Left-breast mammogram, medio-lateral oblique. 56-year-old patient.
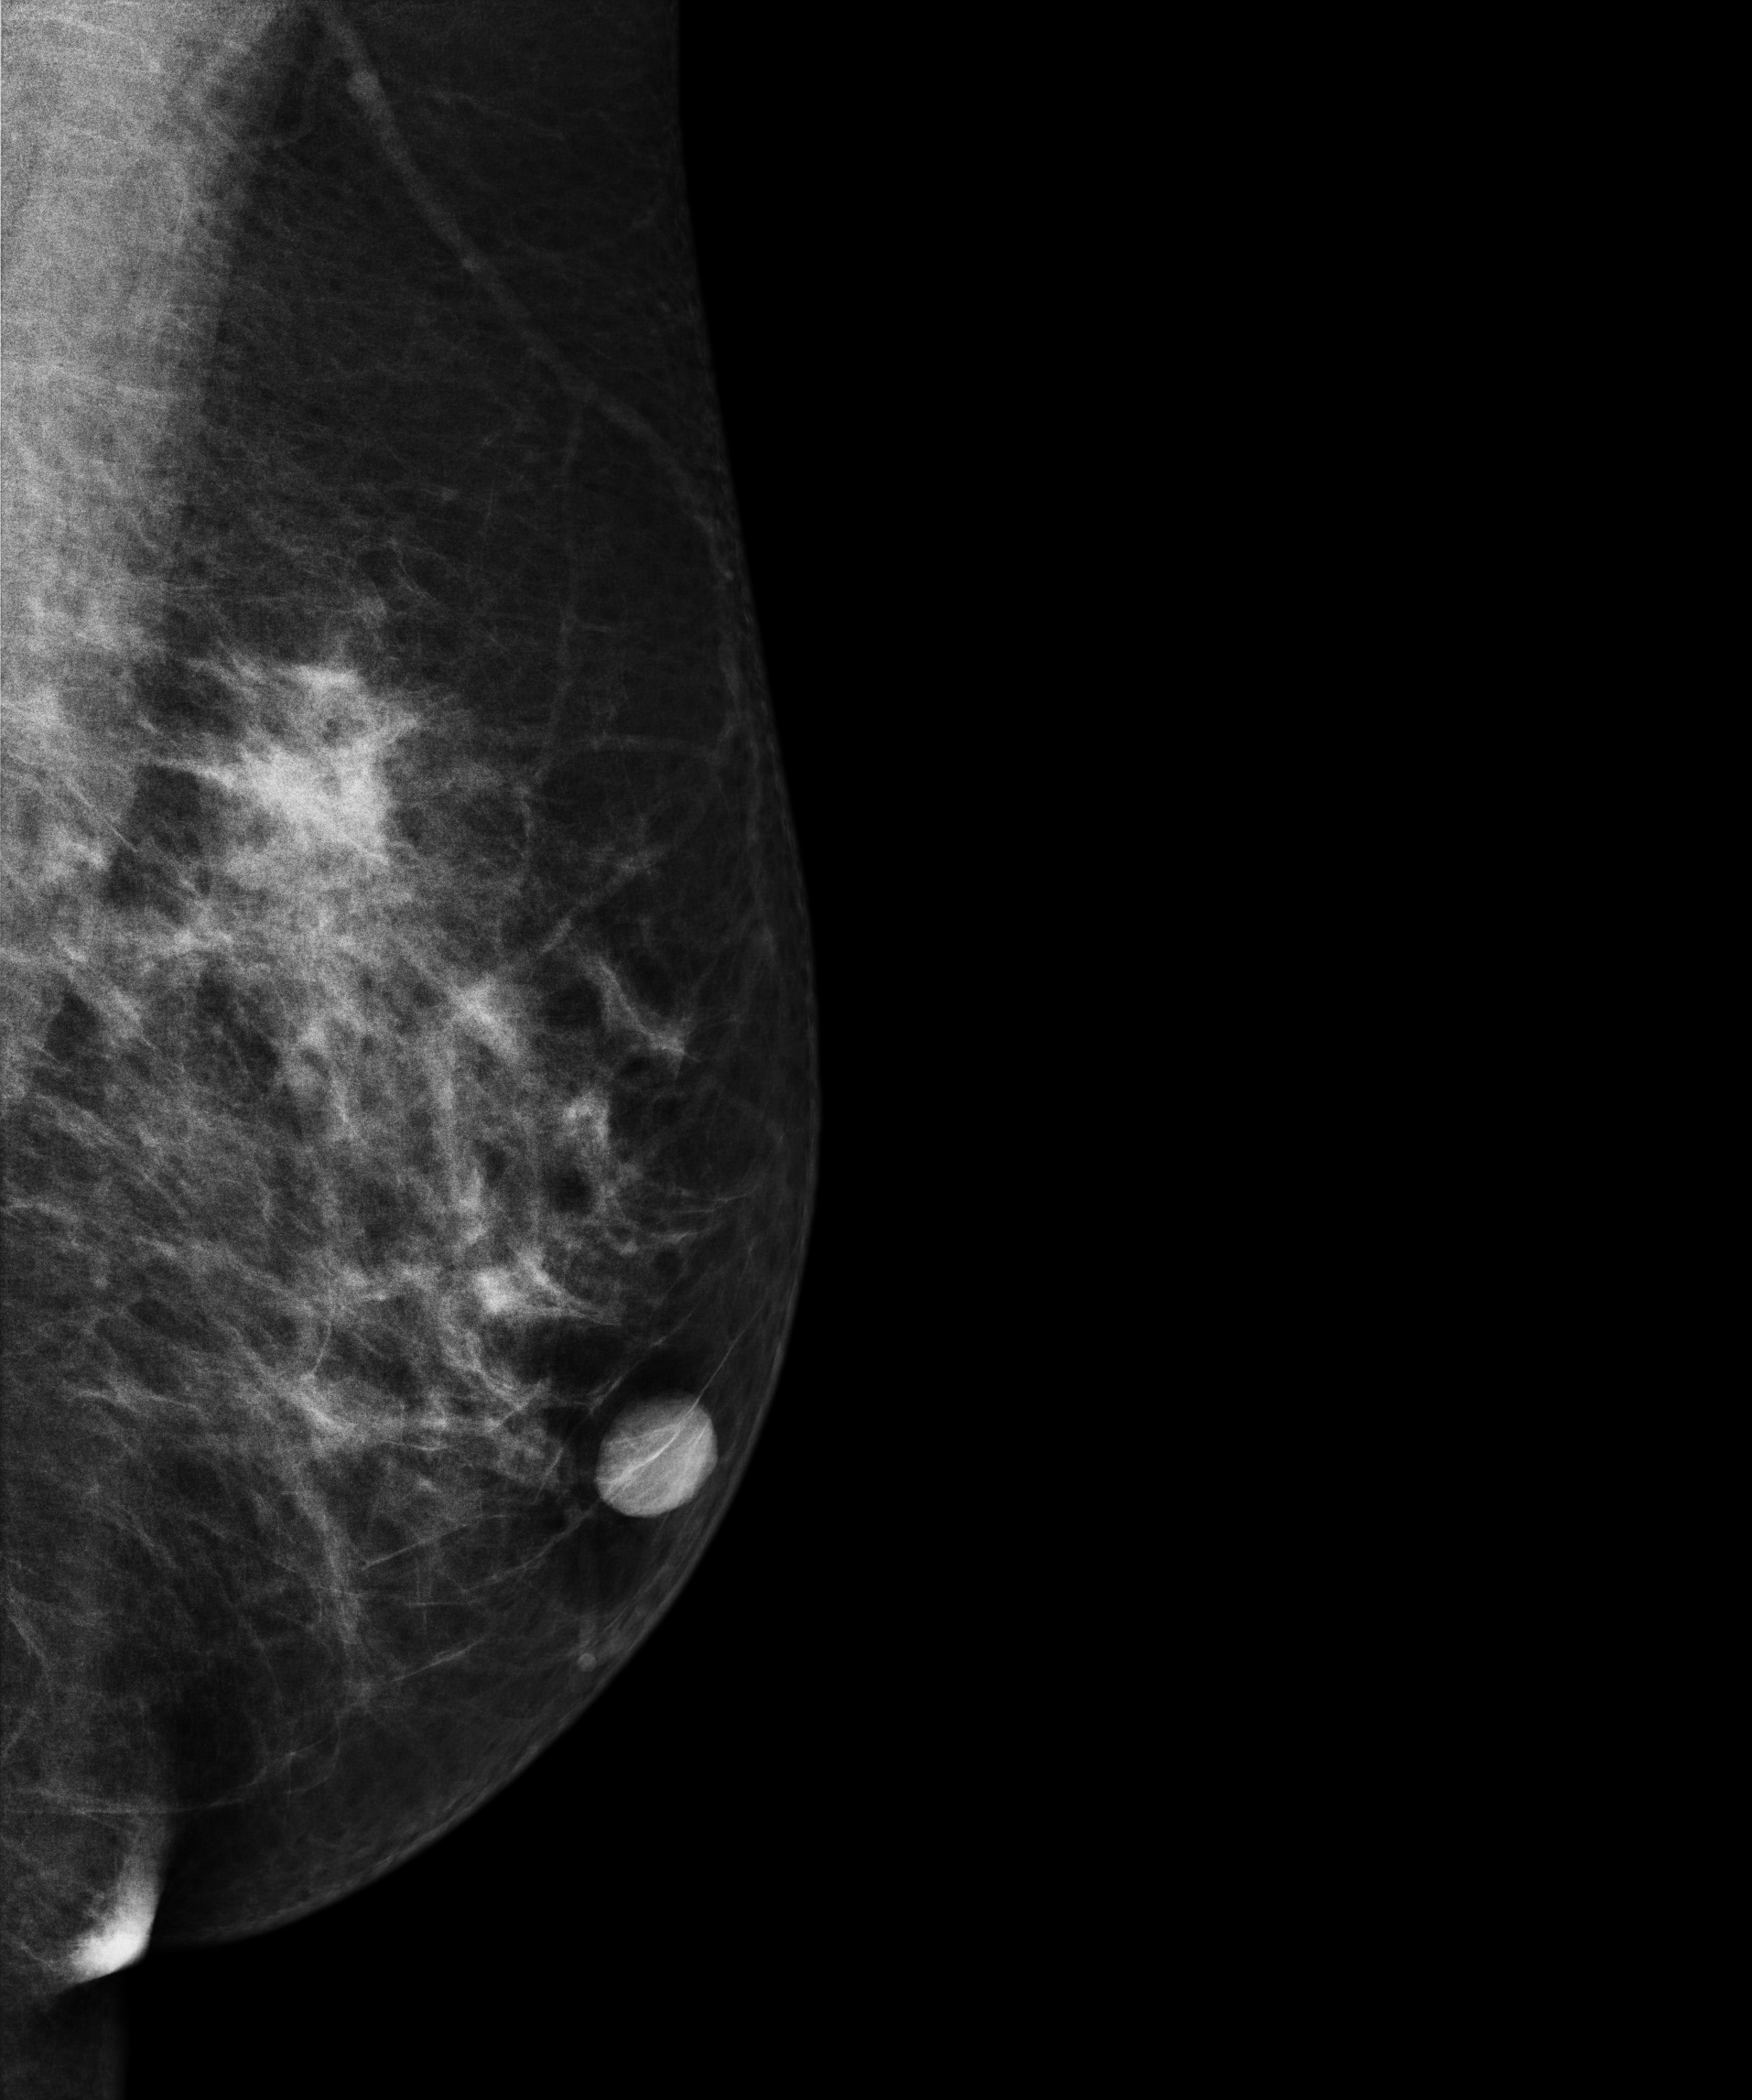
This breast has a mass, pathology-confirmed benign.